Mammogram, left breast, cranio-caudal view. 47 y/o patient.
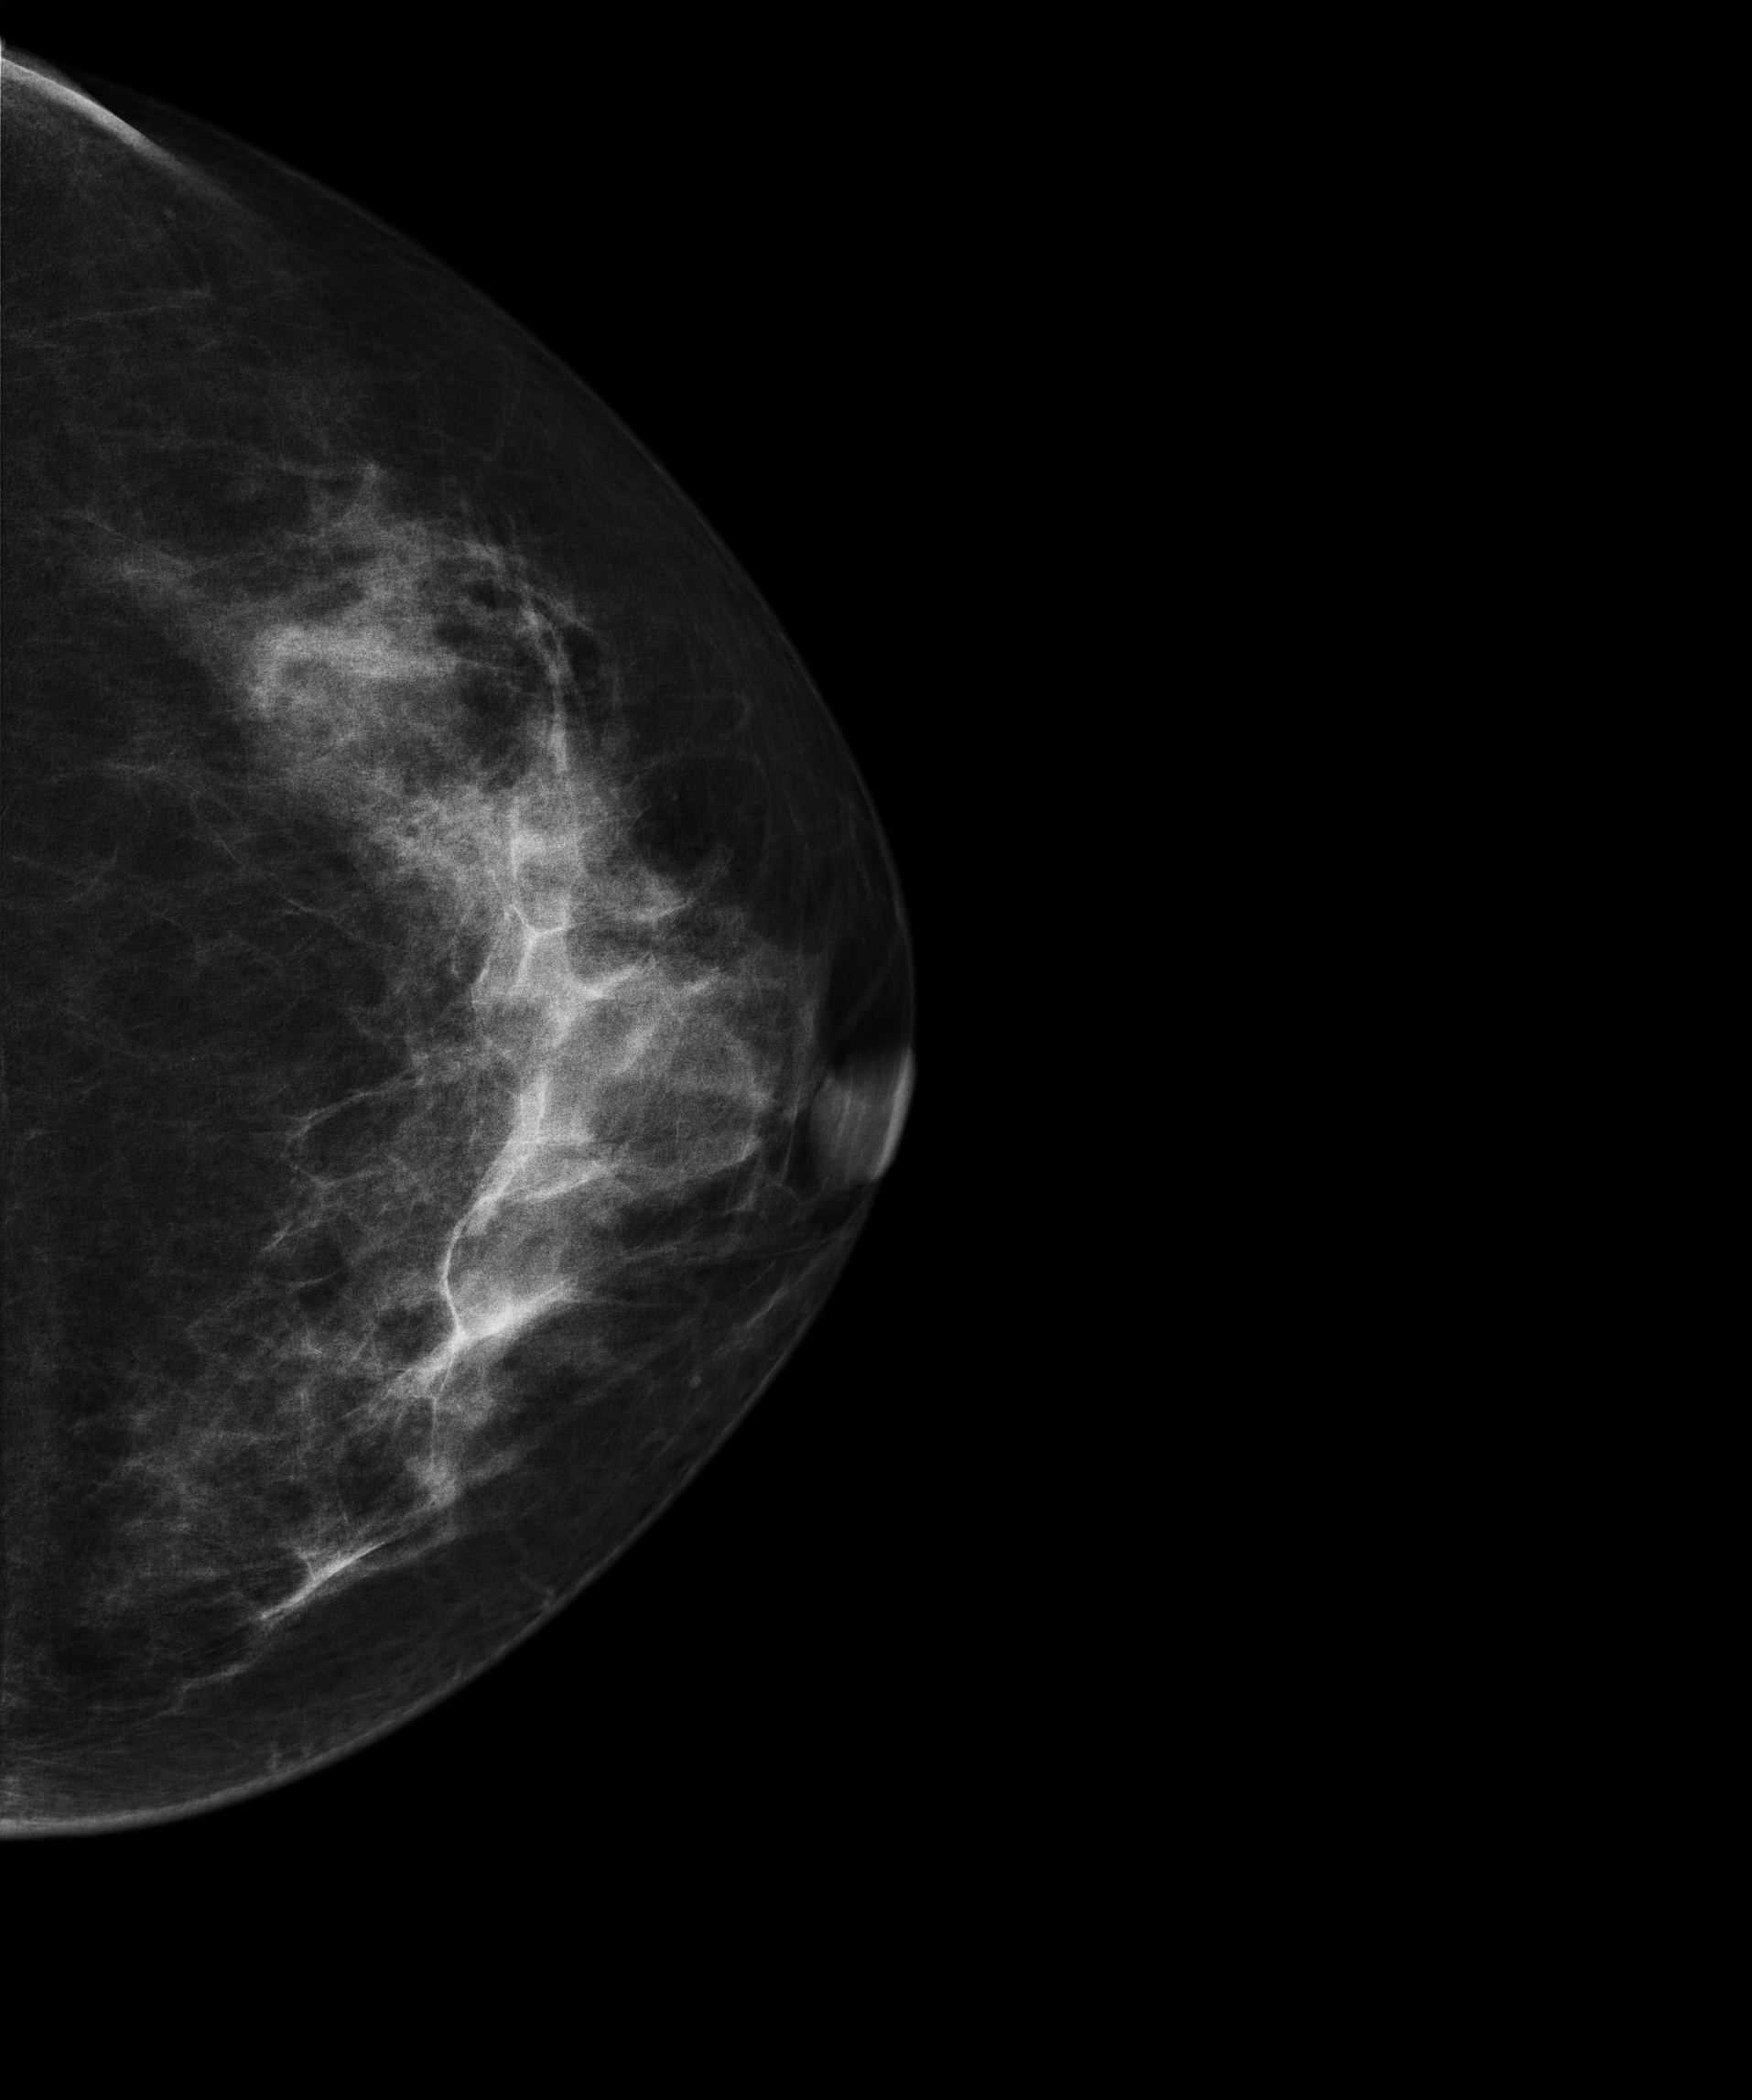
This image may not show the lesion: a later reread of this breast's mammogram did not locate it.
This breast has a mass, biopsy-confirmed benign.